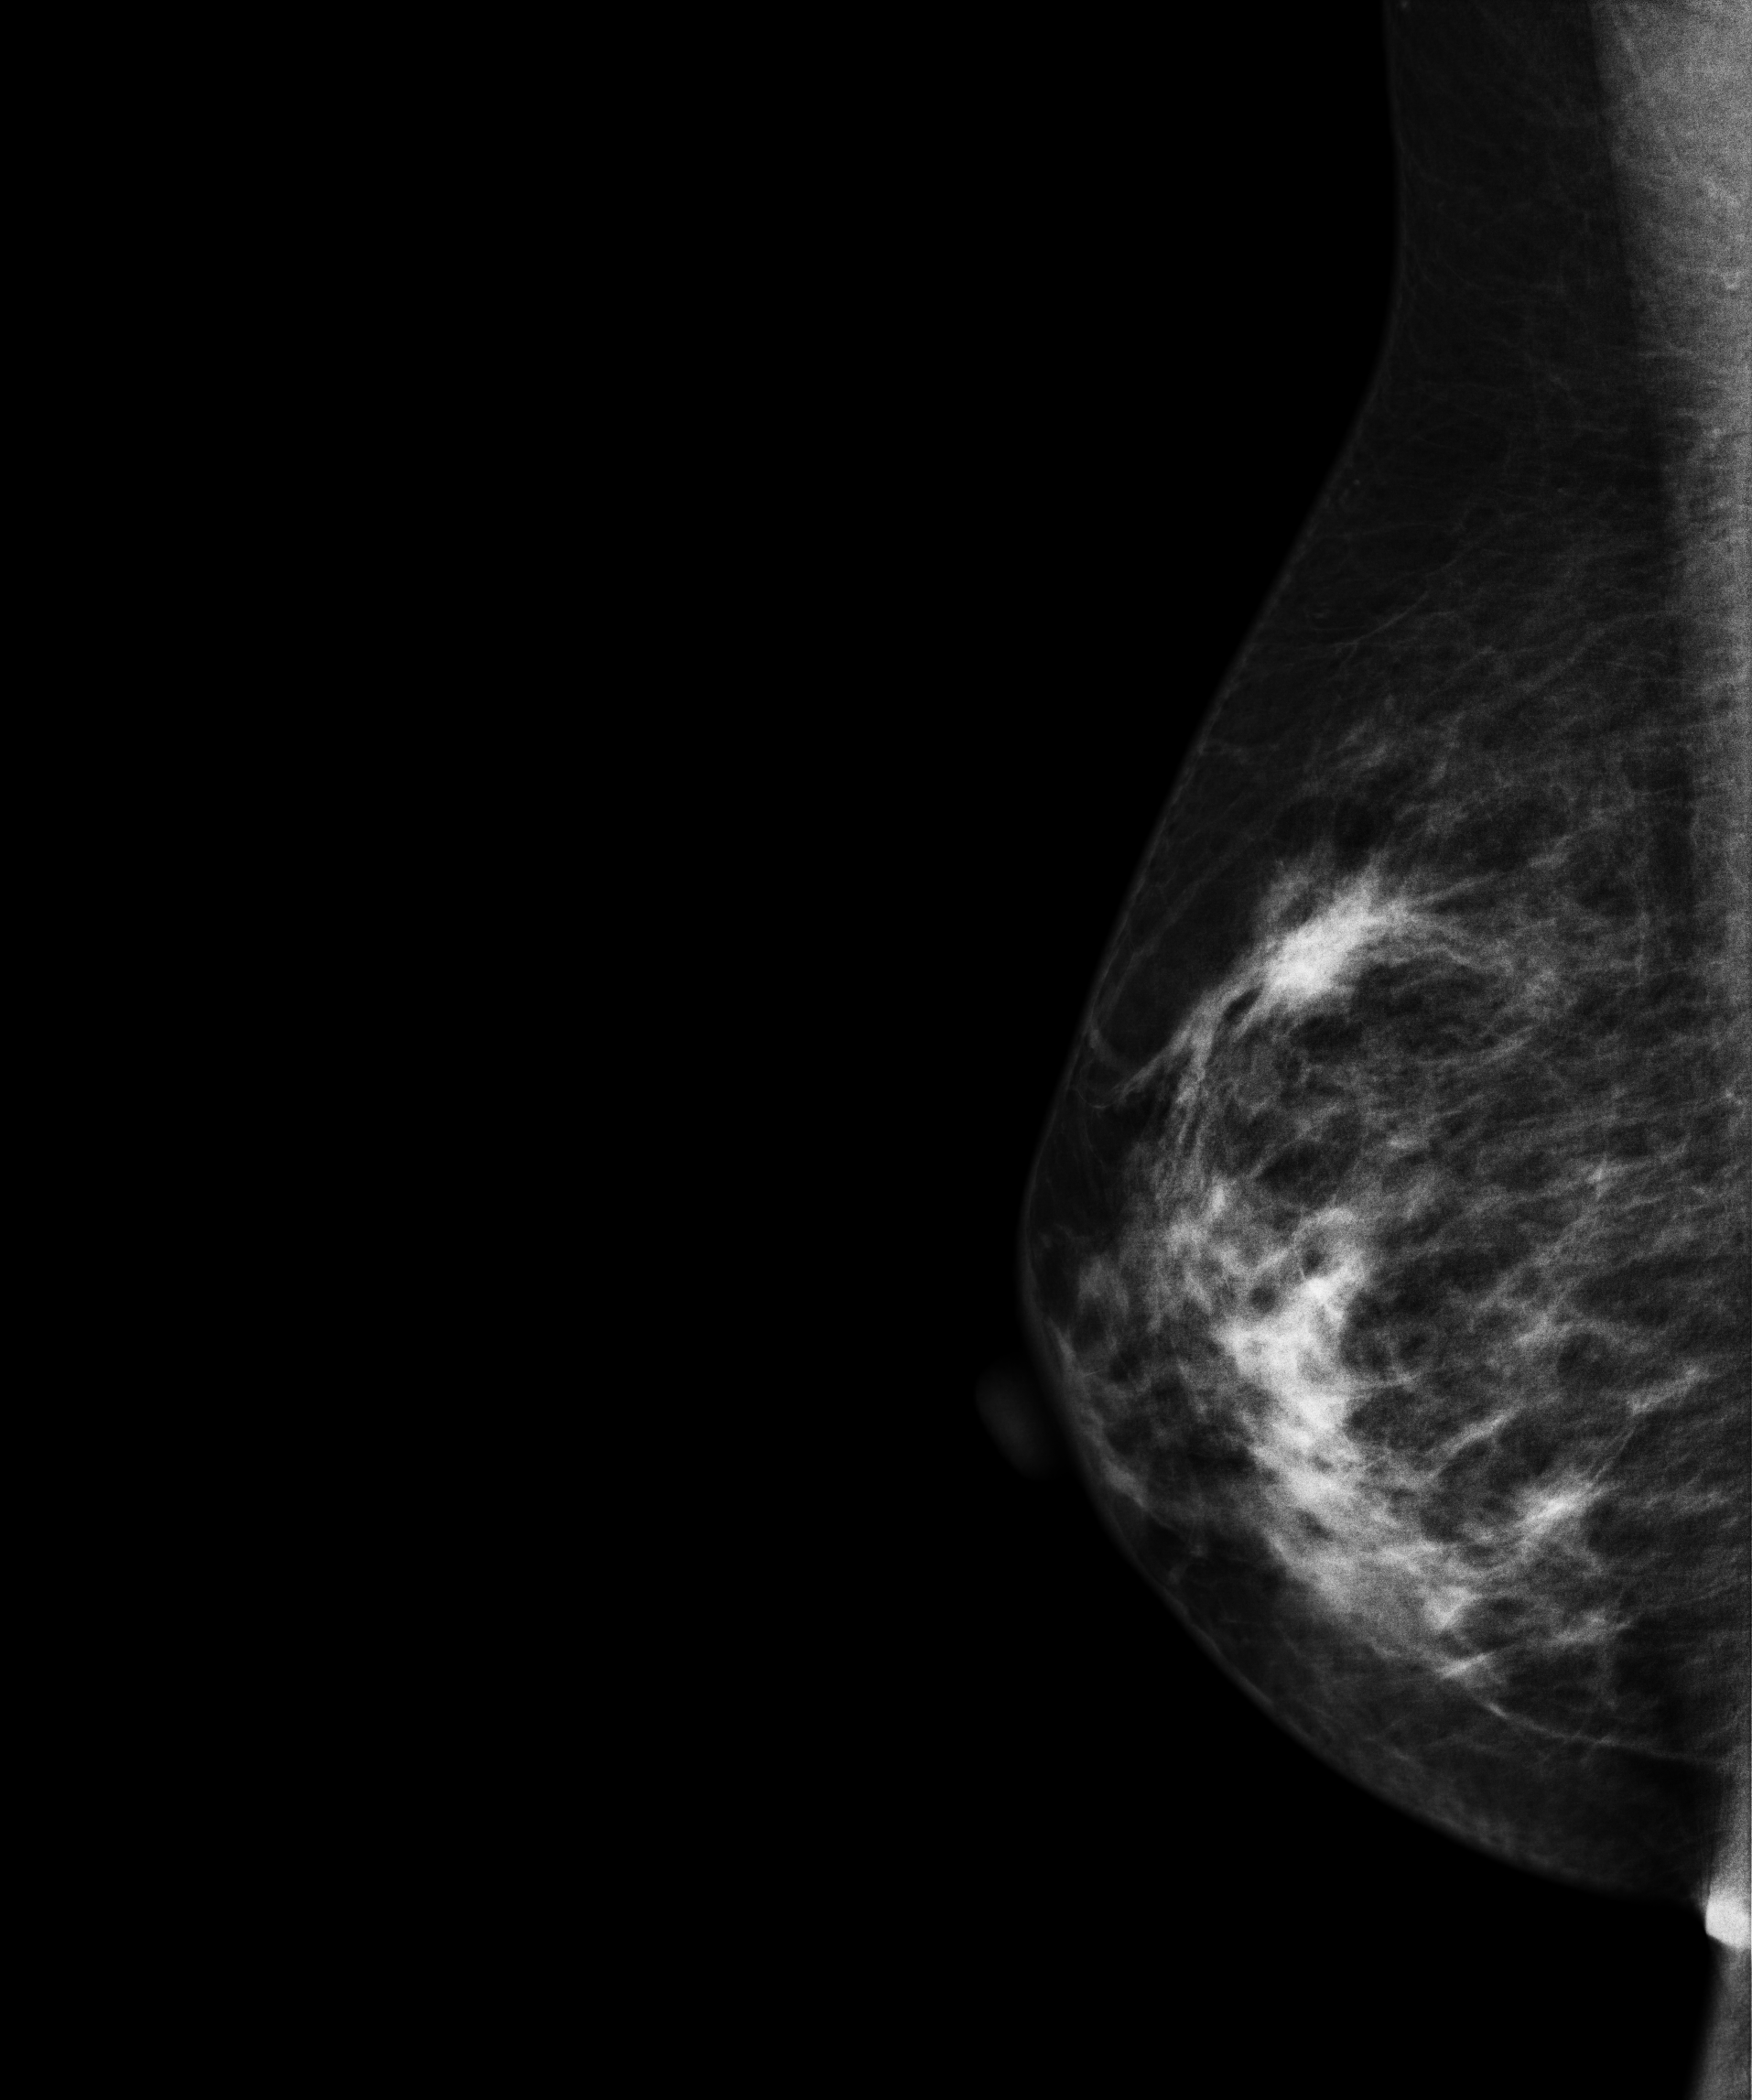
Mammogram — right medio-lateral oblique. Patient age 40.
Contralateral breast — no documented abnormality on this side.